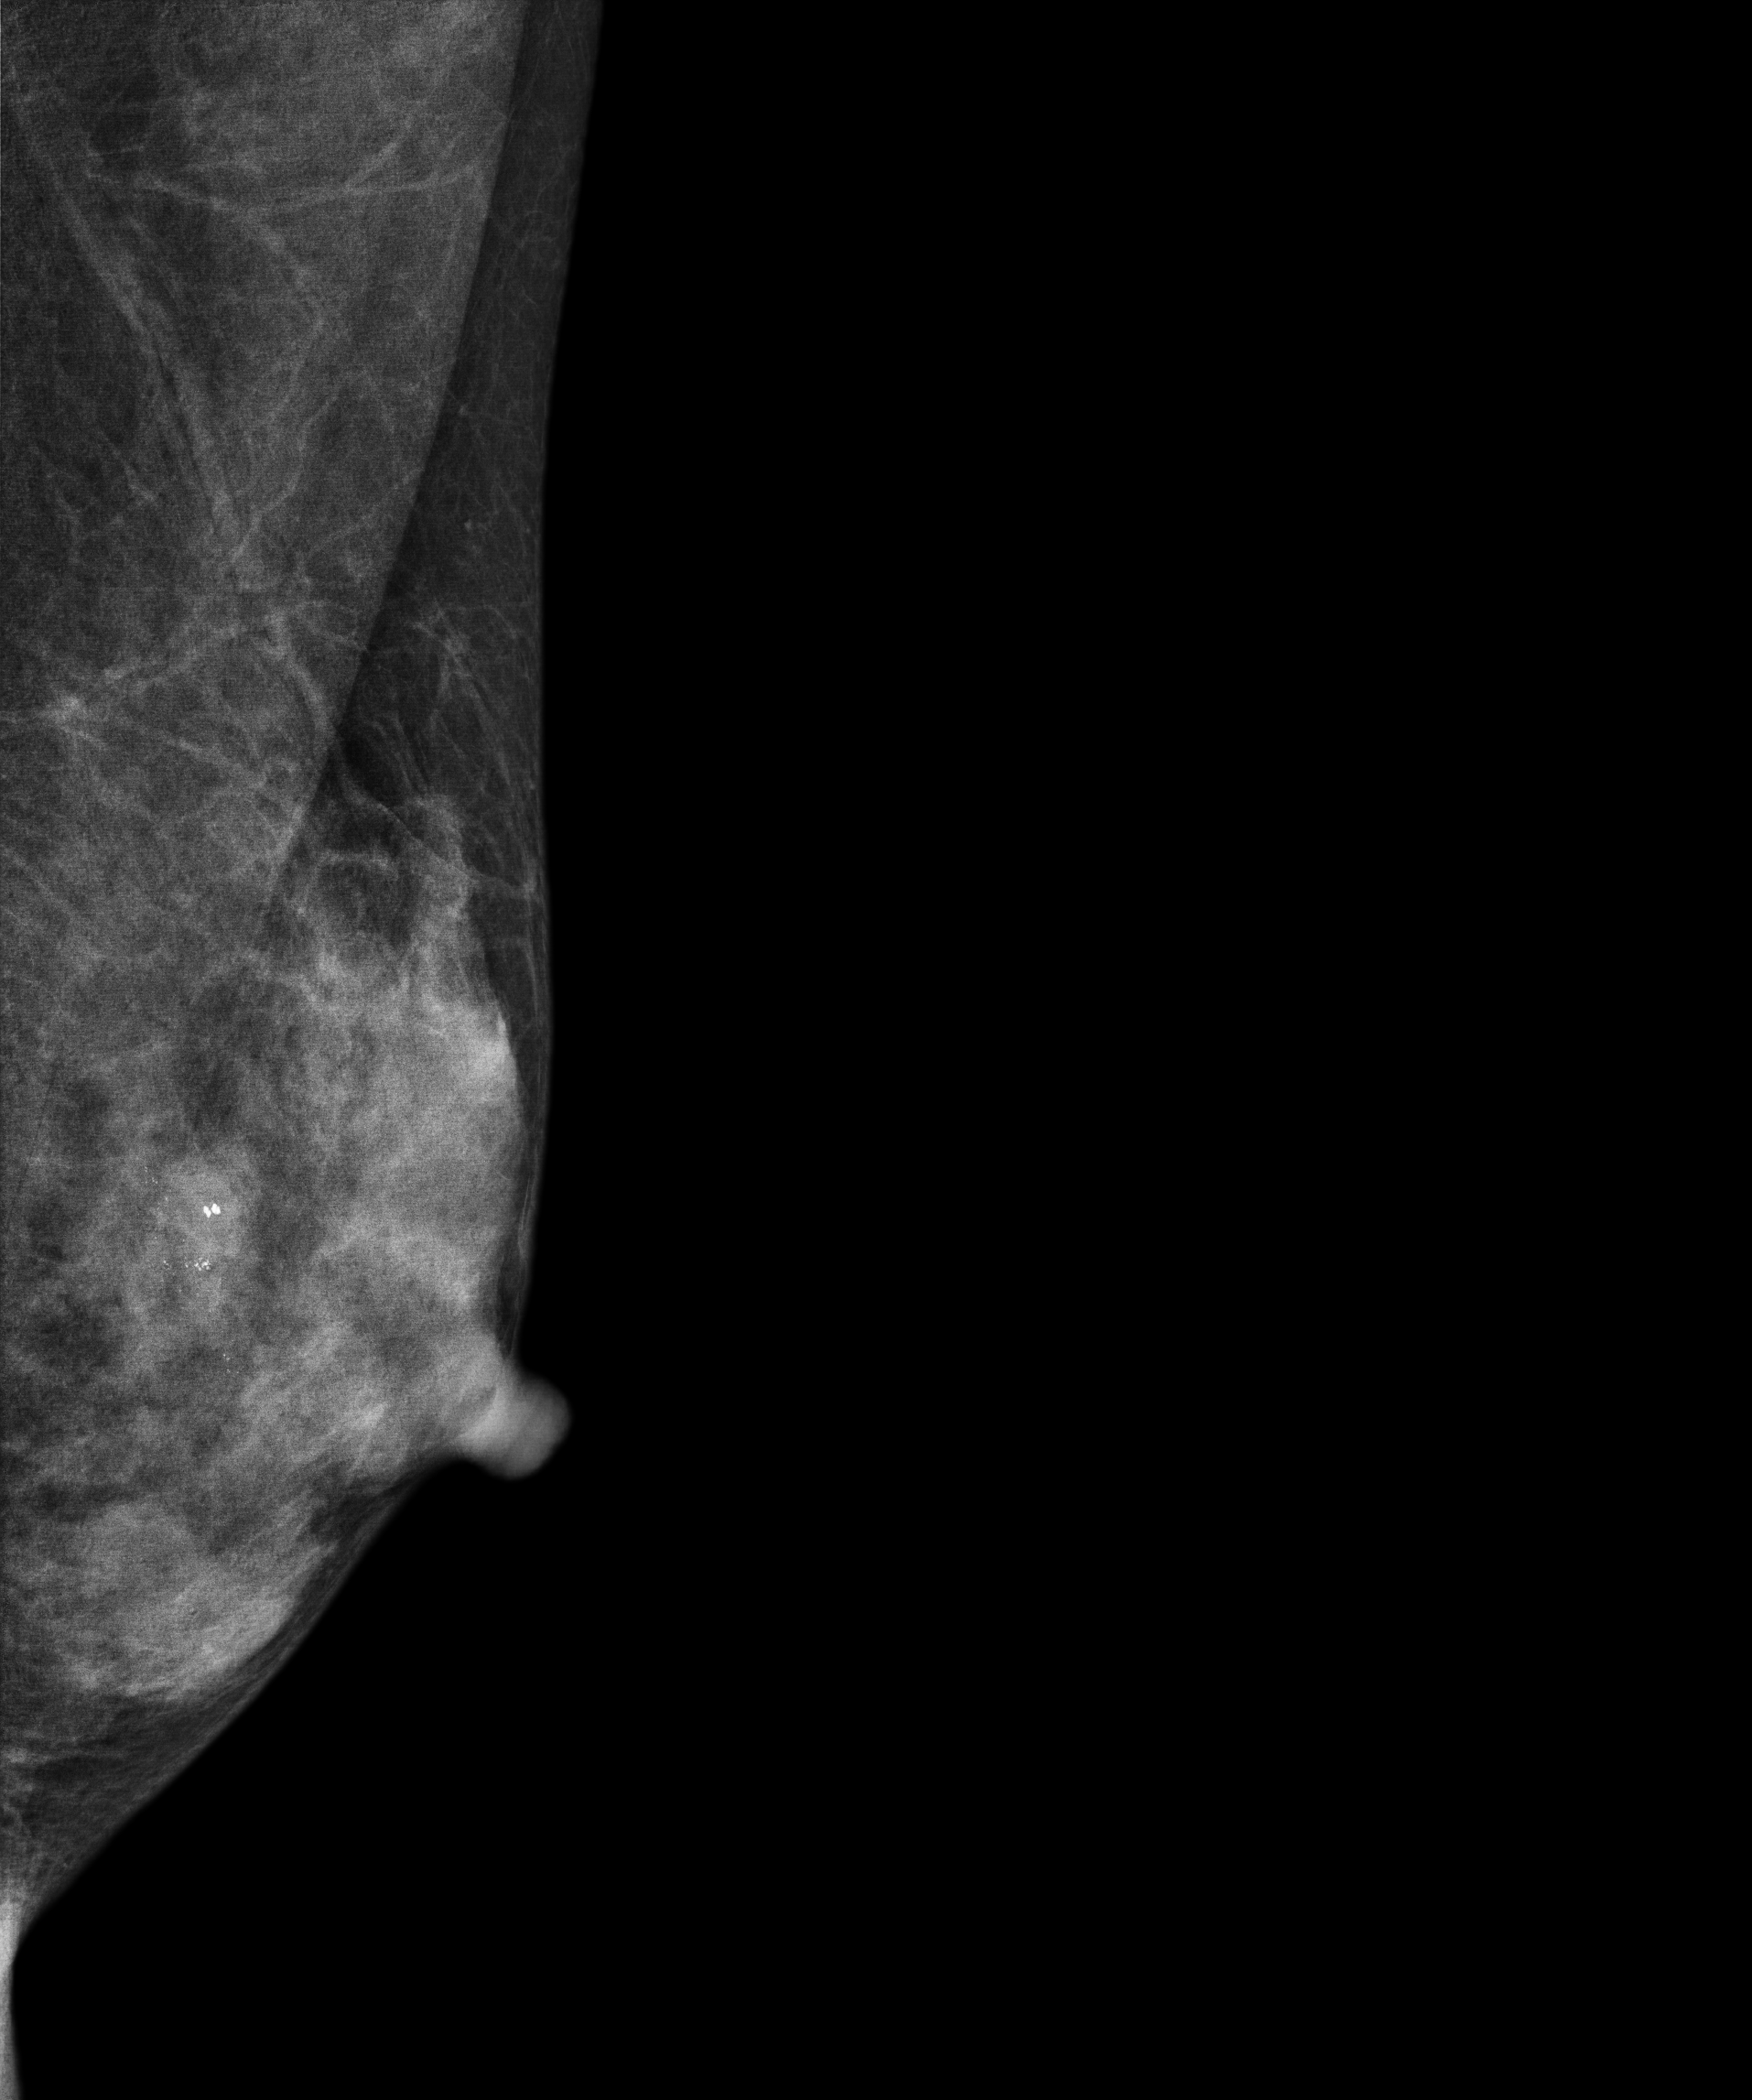
Left-breast mammogram, MLO. 37 y/o patient.
This breast has a mass and calcifications, biopsy-confirmed malignant. Molecular subtype: luminal B.